Digital mammography. Right breast, cranio-caudal projection. Patient age 55.
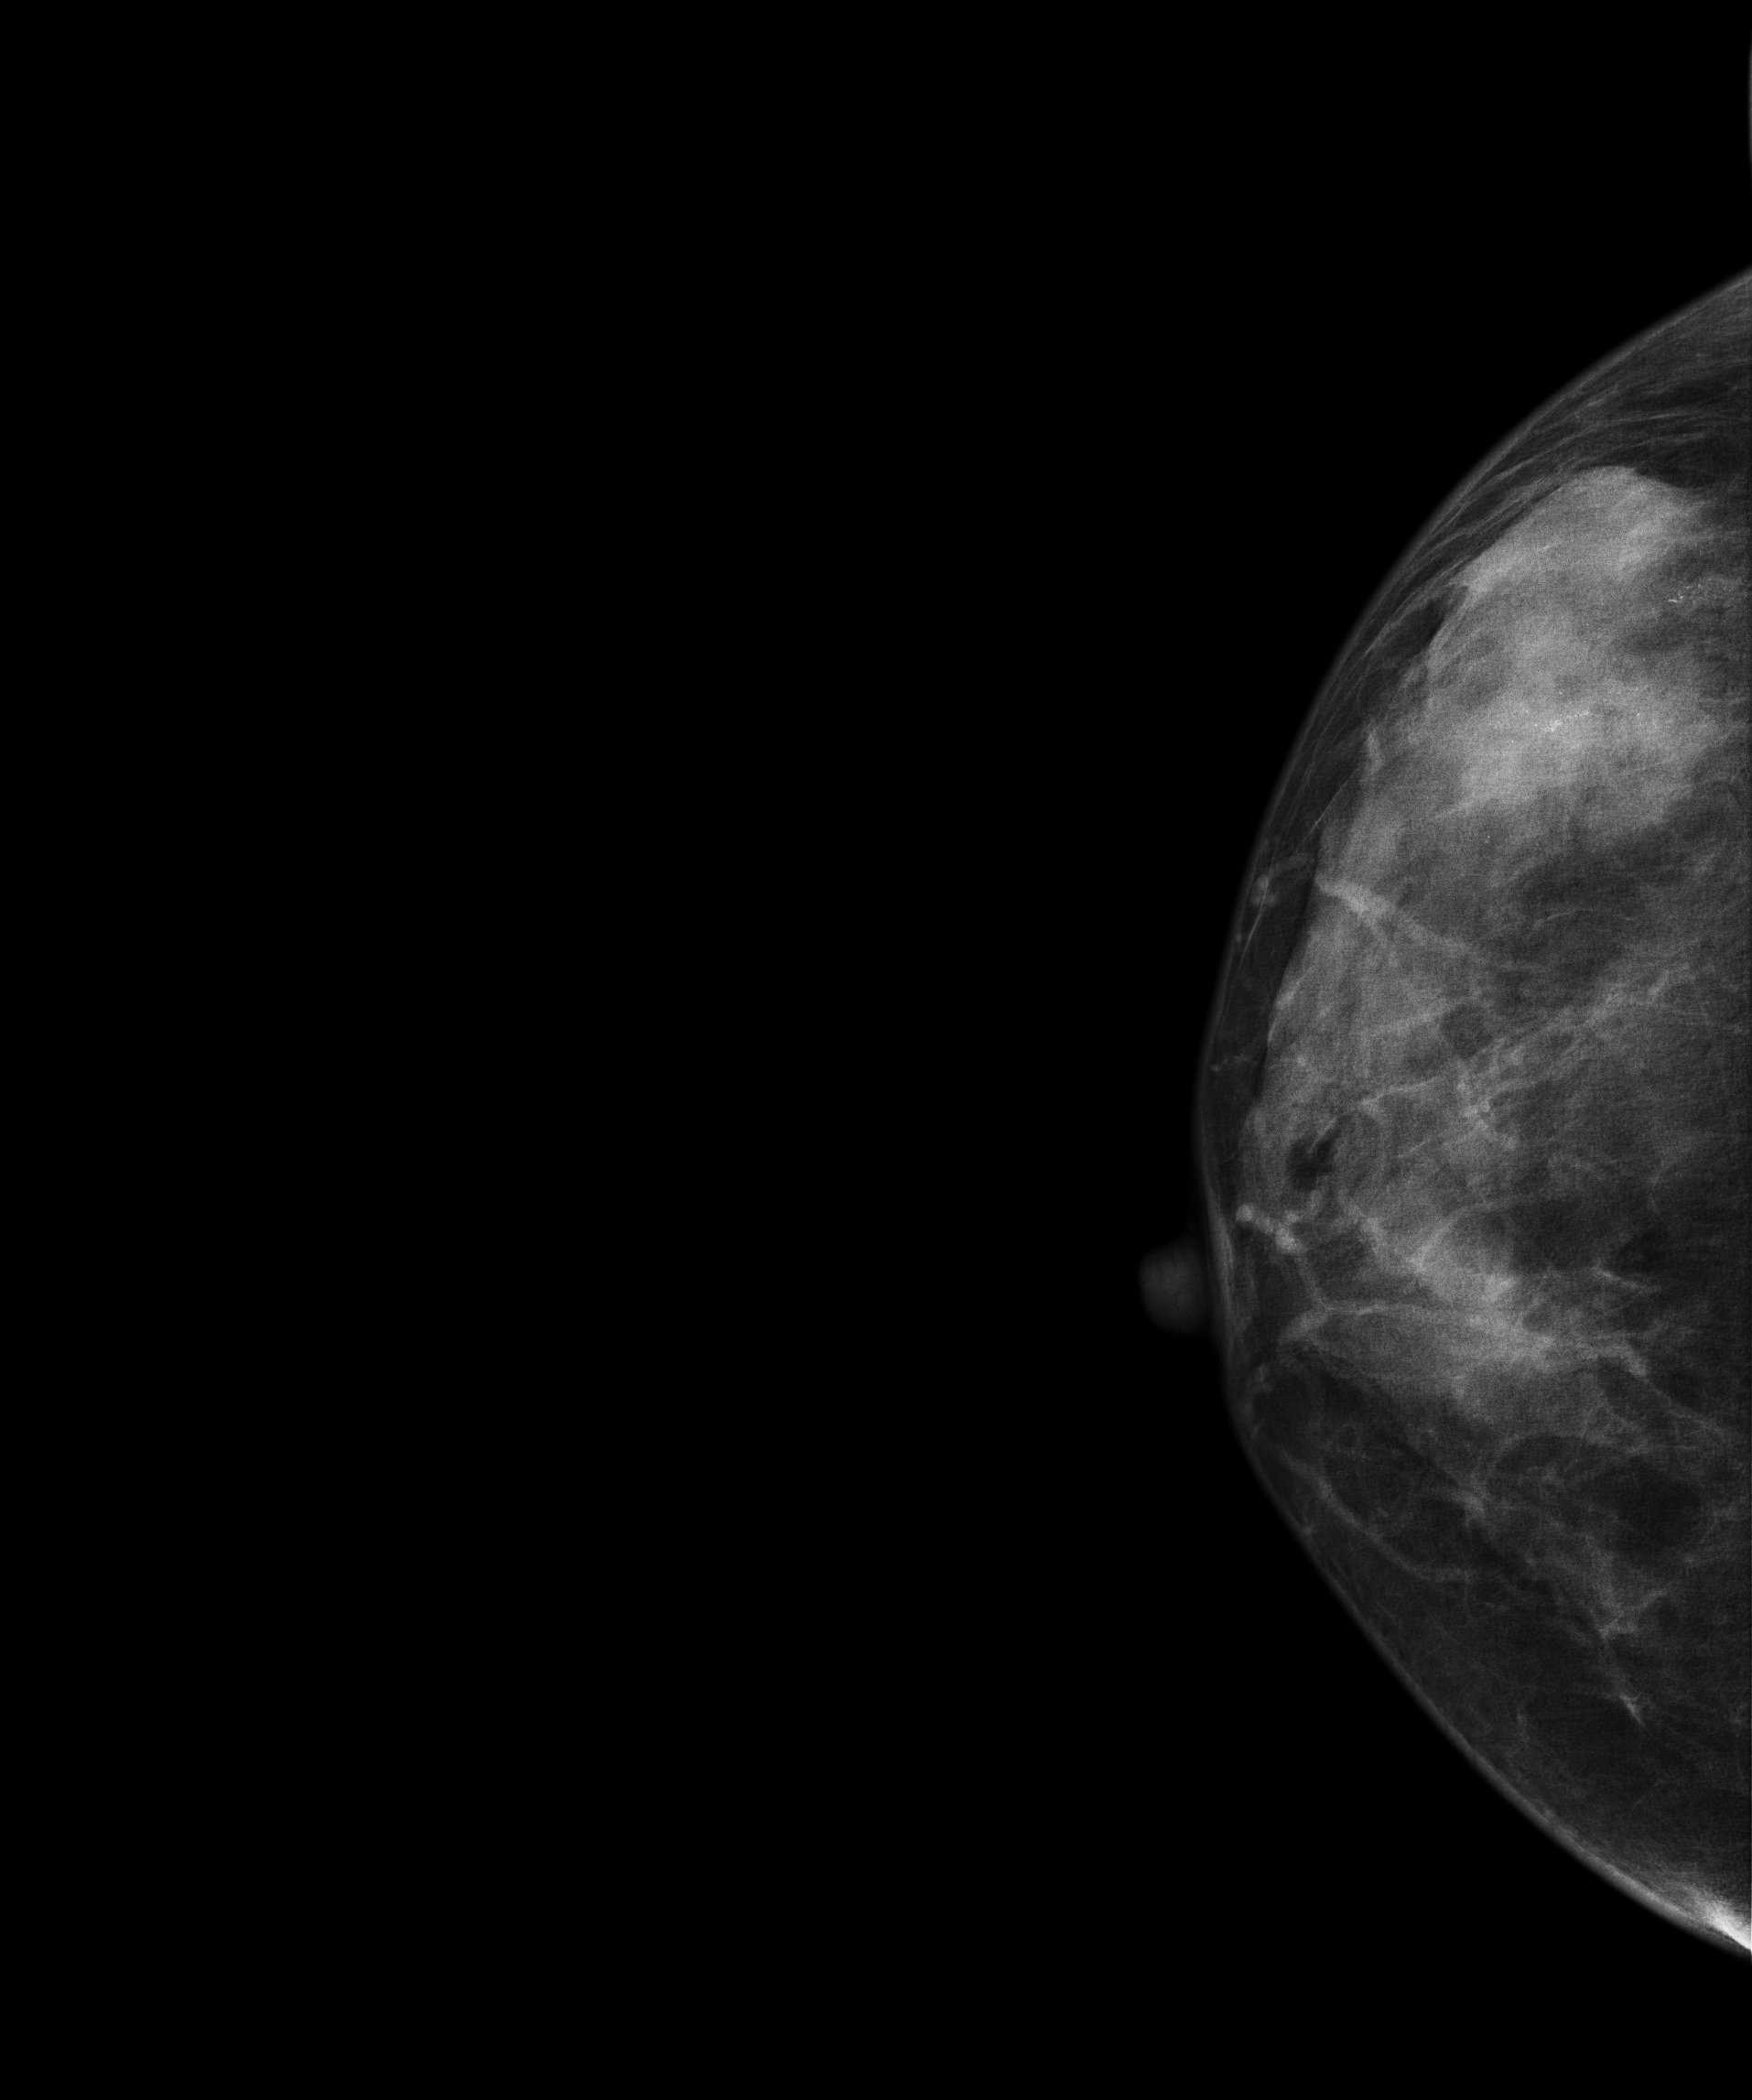
This breast has a mass and calcifications, pathology-confirmed malignant.